Mammogram, left breast, medio-lateral oblique view. 39 y/o patient.
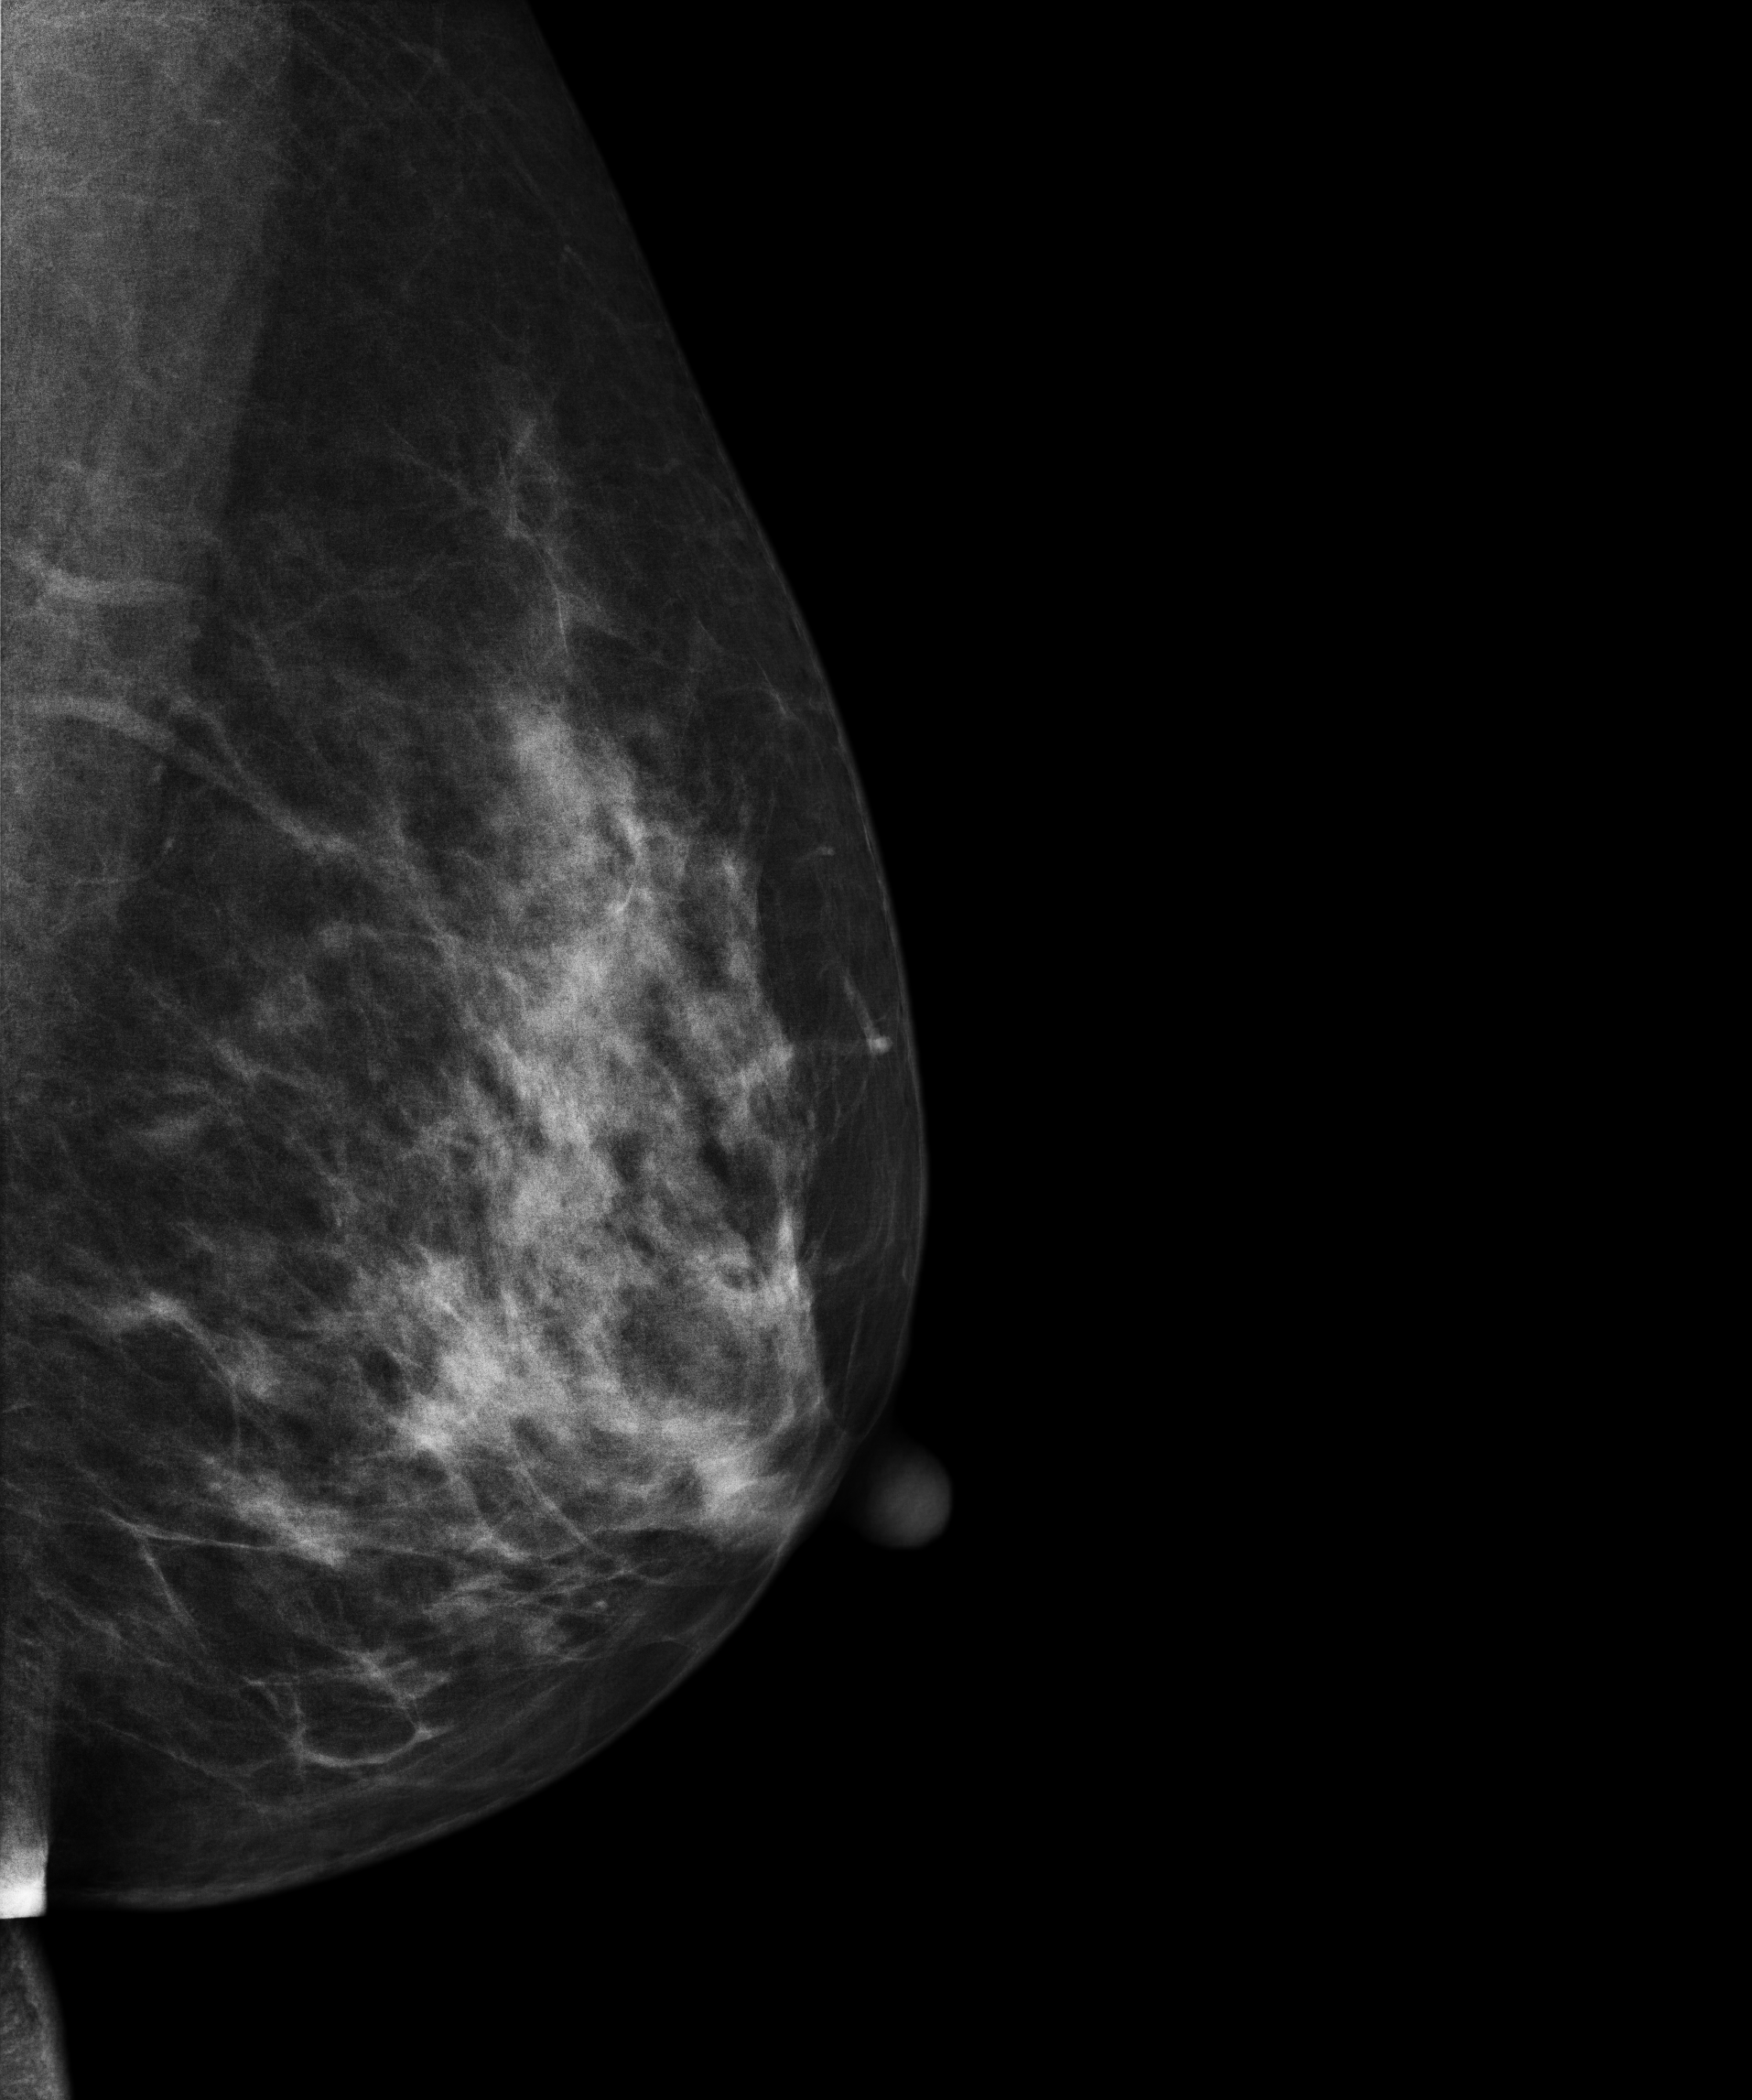
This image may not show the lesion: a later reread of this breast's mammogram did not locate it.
This breast has a mass, biopsy-proven benign.